Digital mammography. Left breast, cranio-caudal projection. Patient age 44.
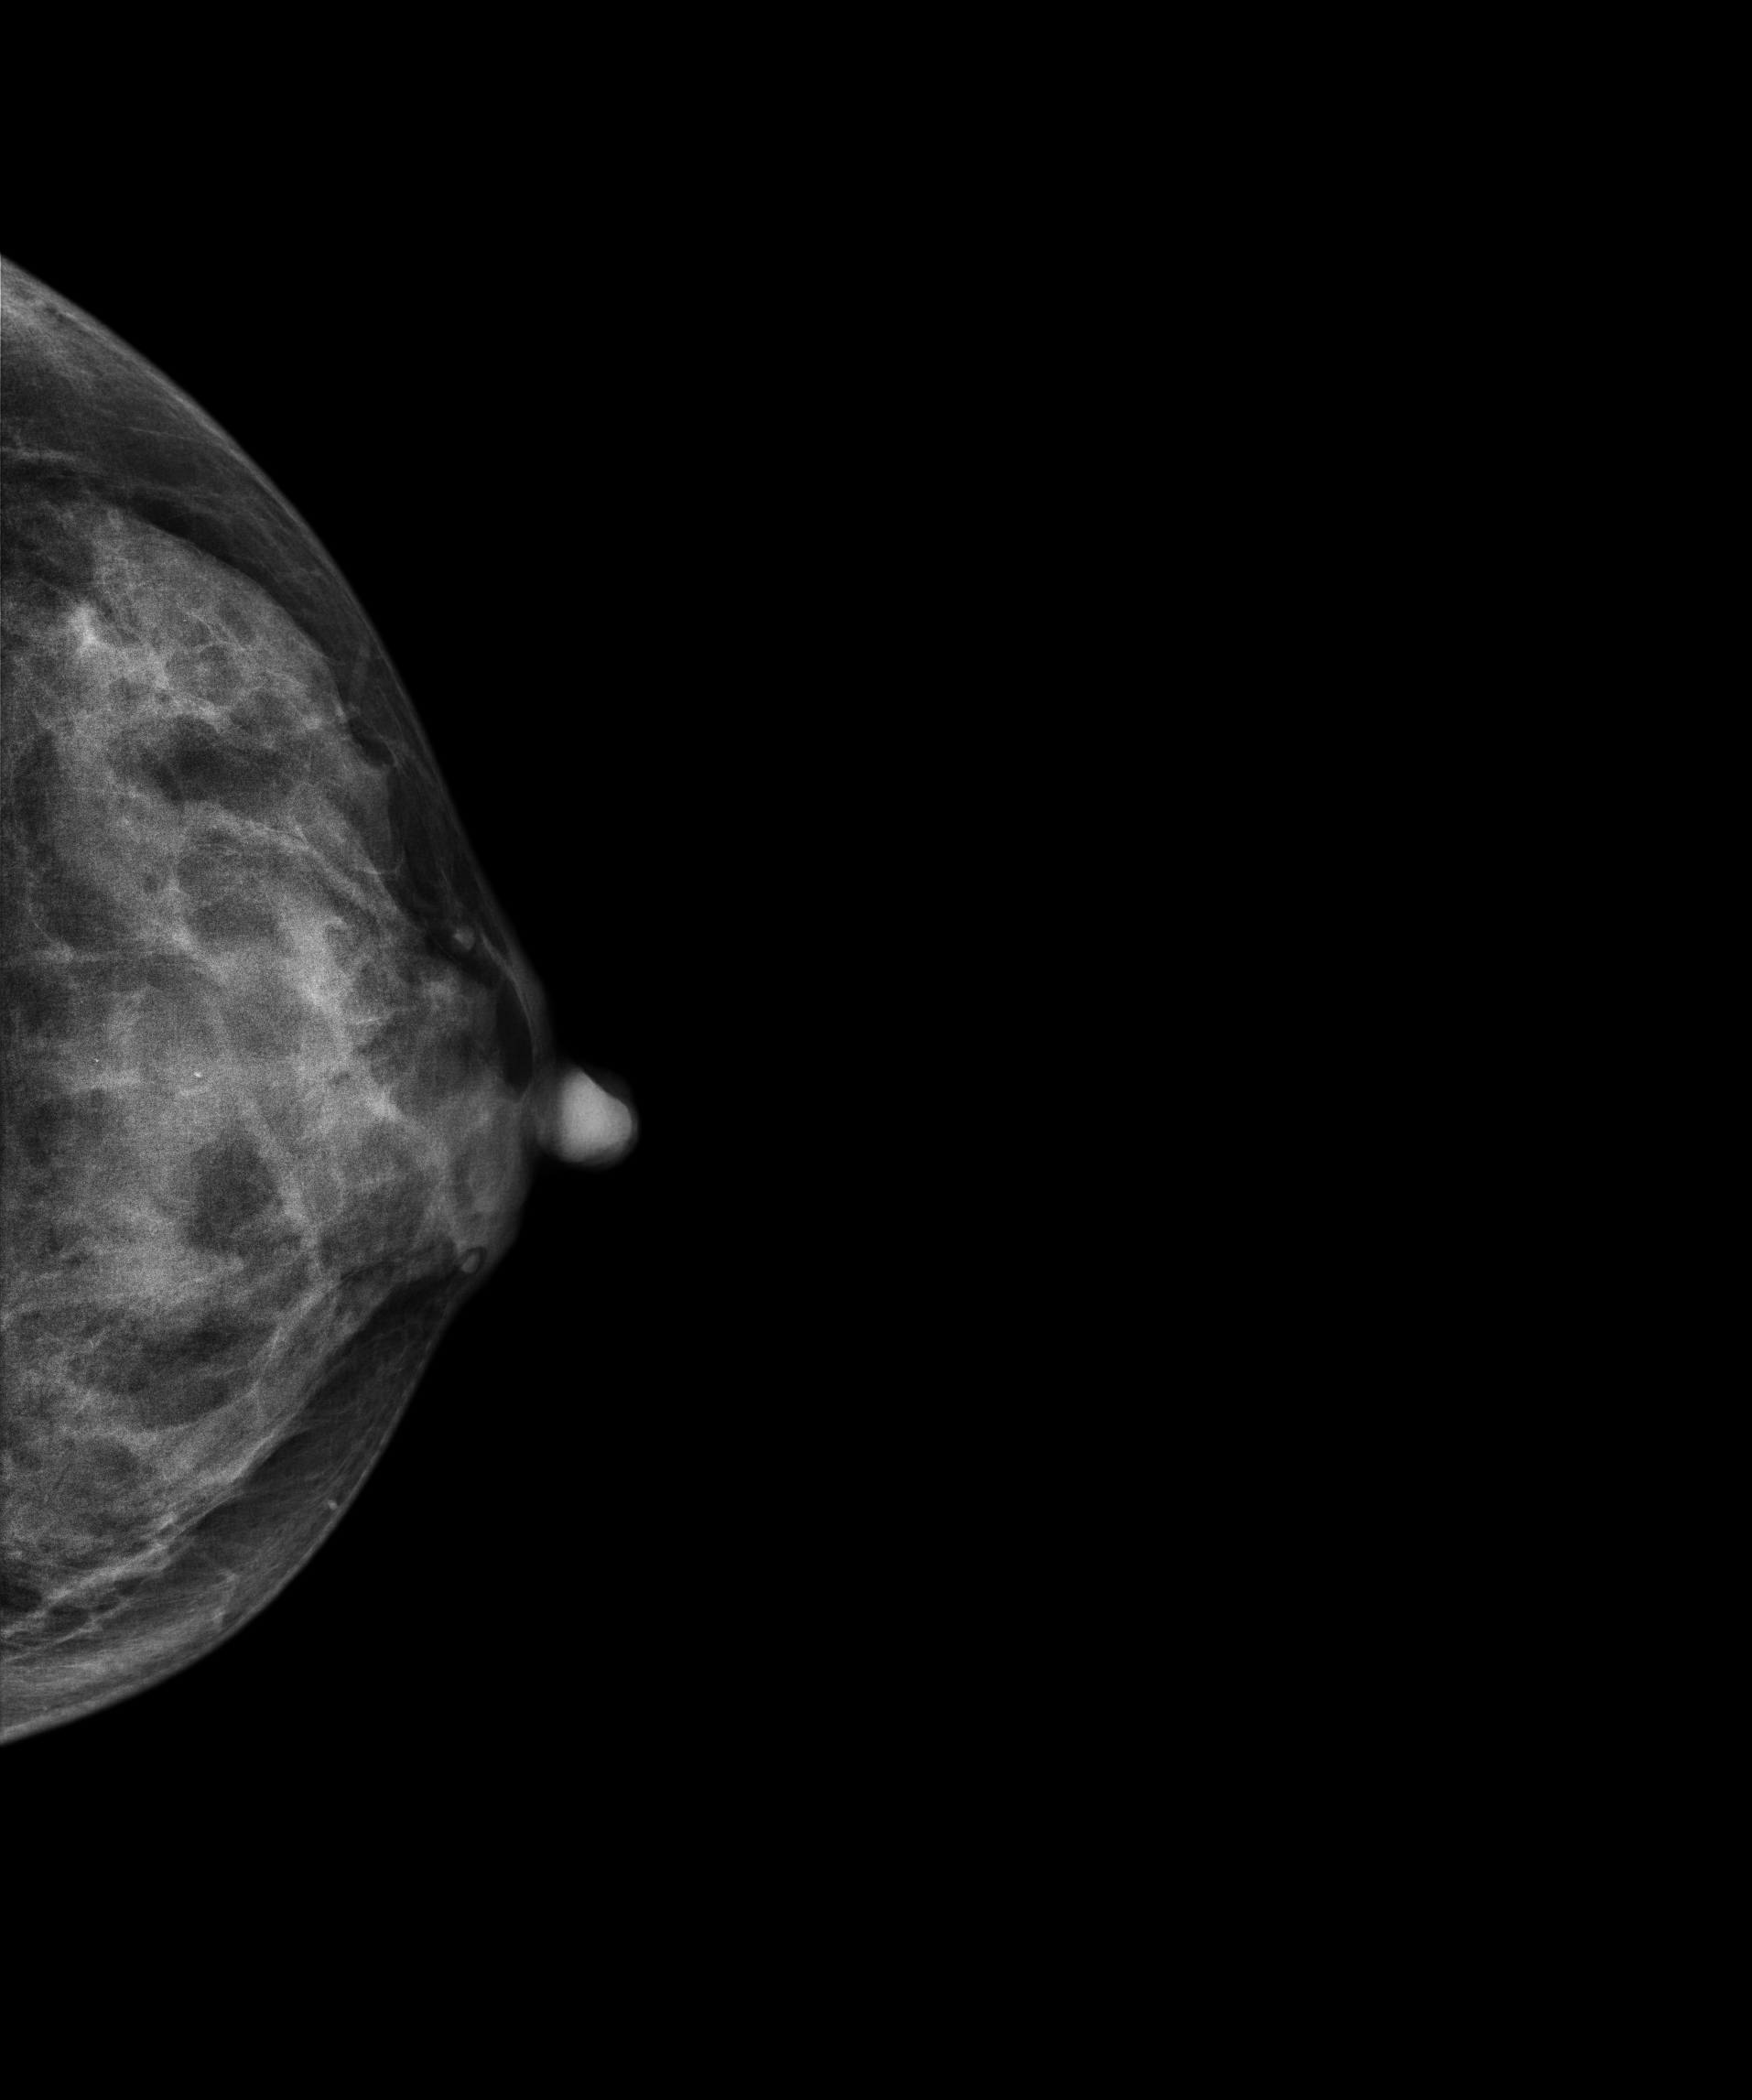
This breast has calcifications, biopsy-proven benign.